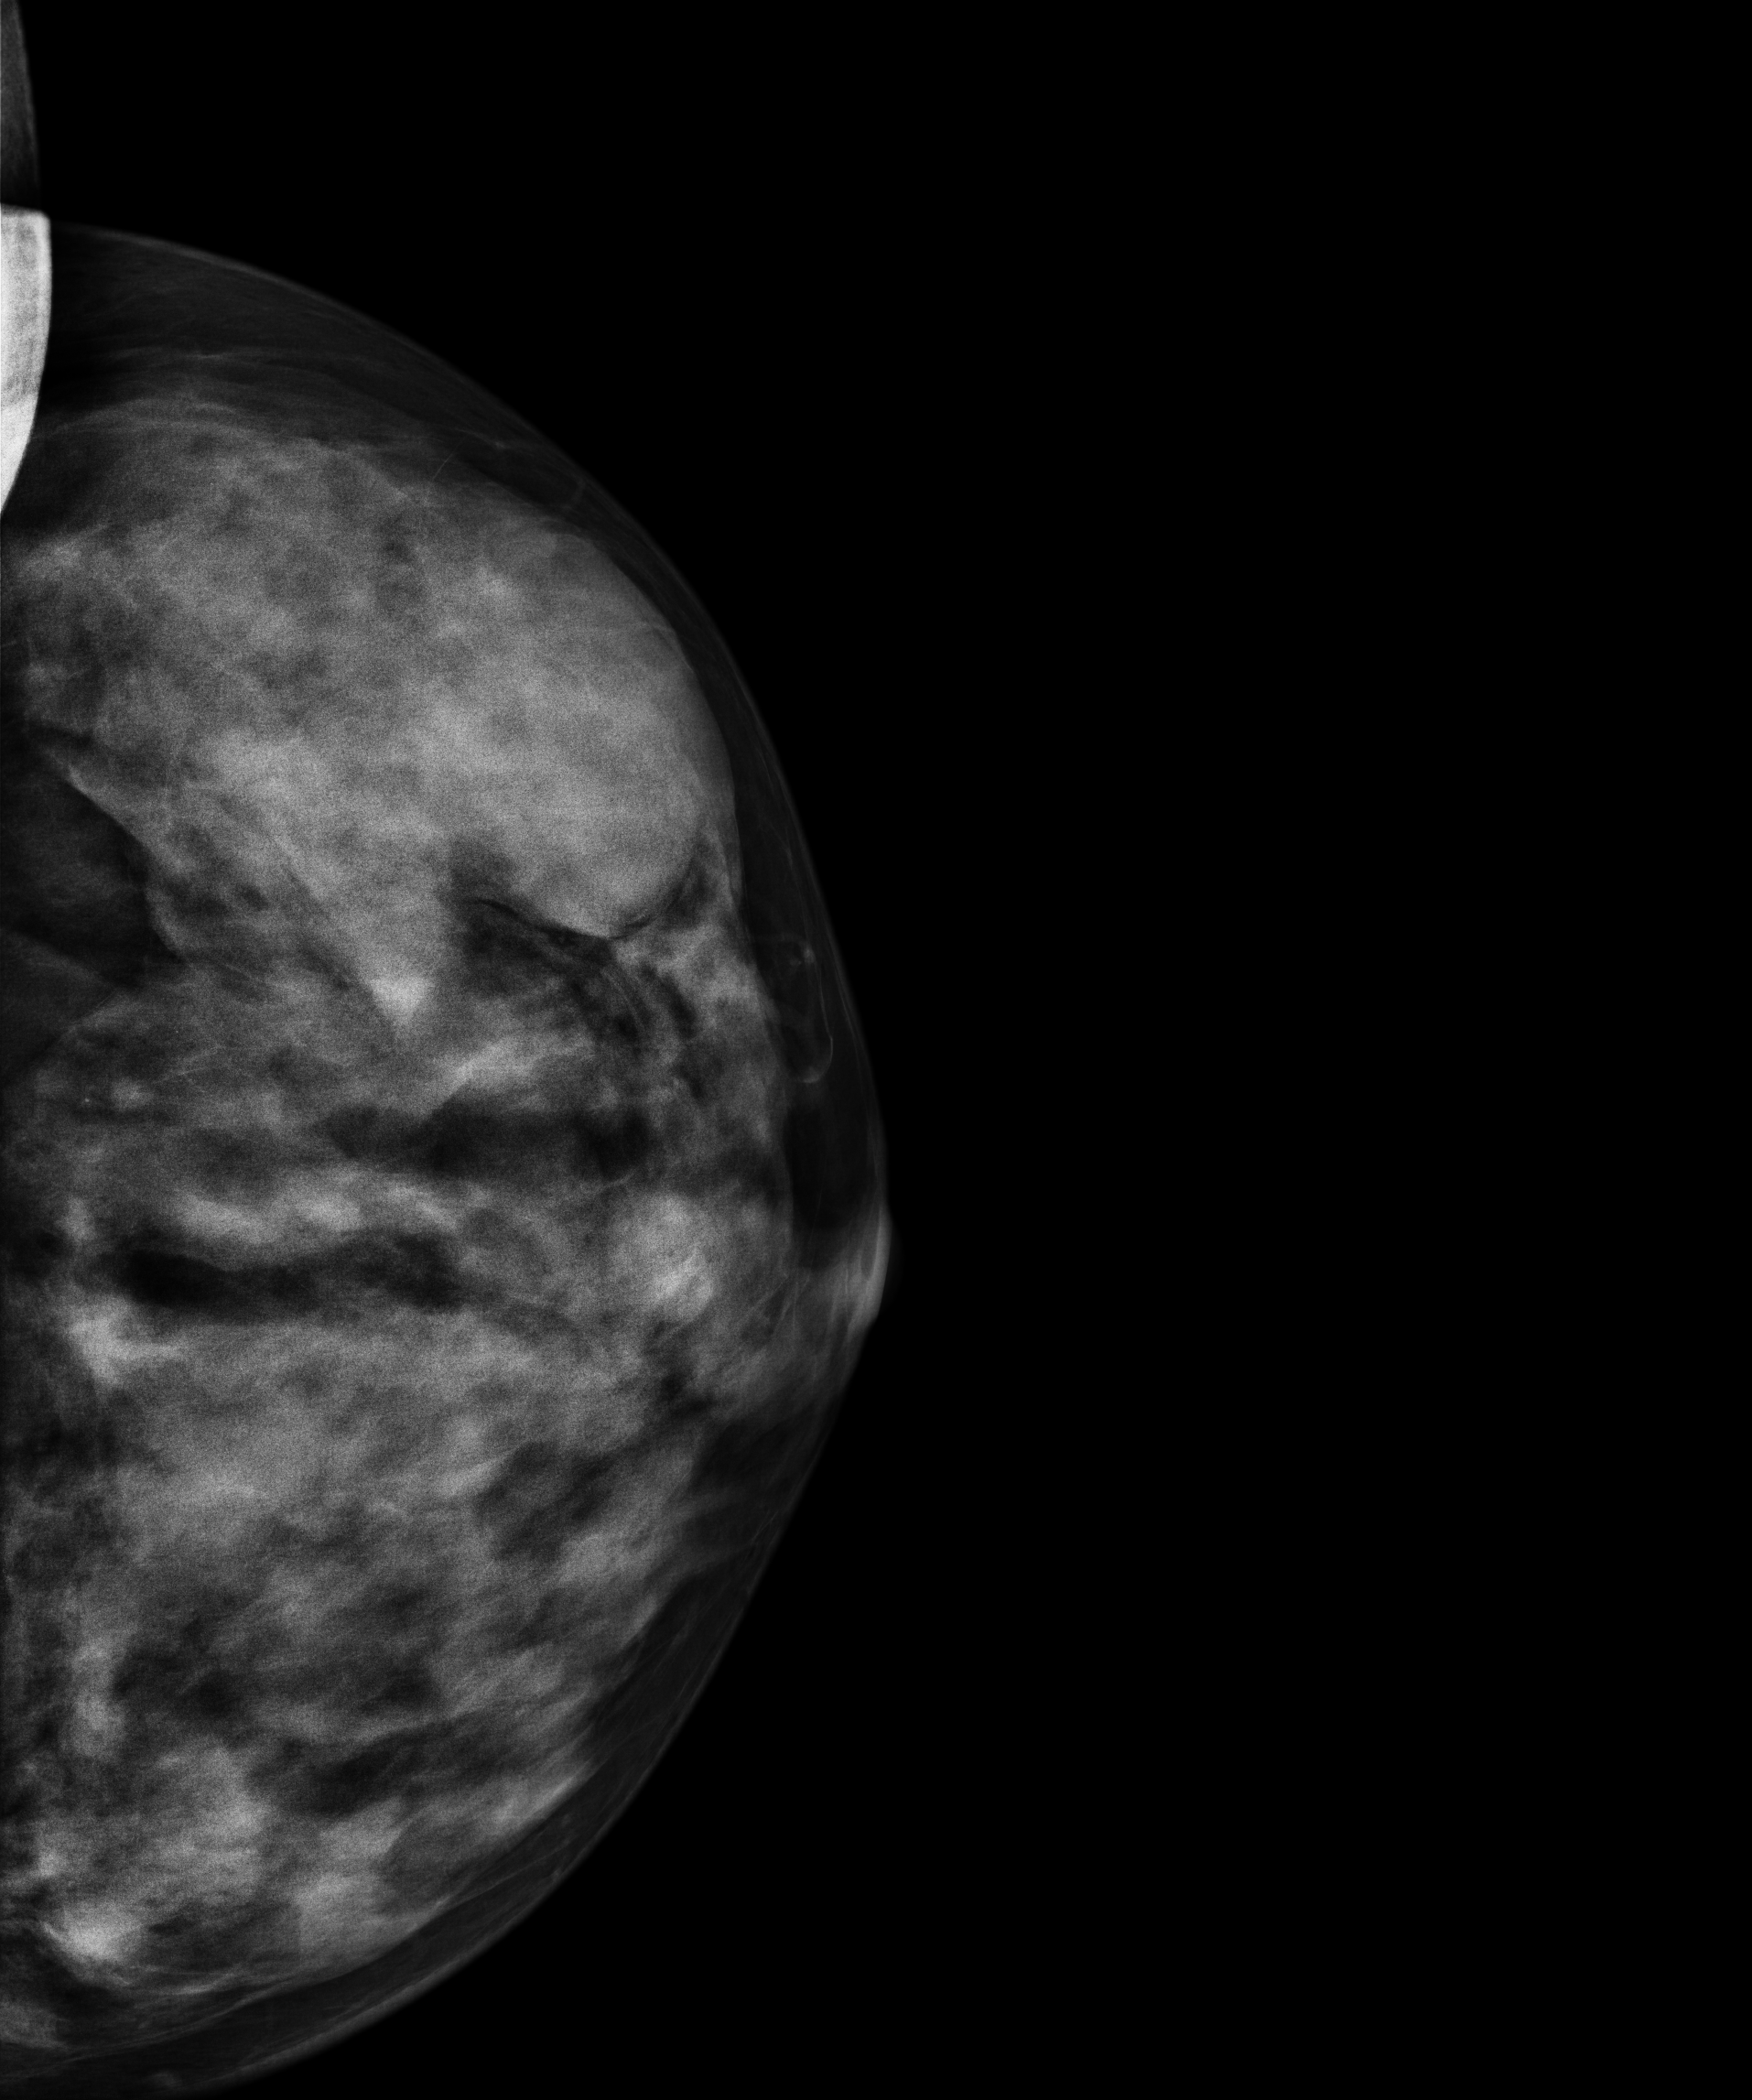
CC mammogram of the left breast. Patient age 45.
This breast has a mass, biopsy-proven benign.